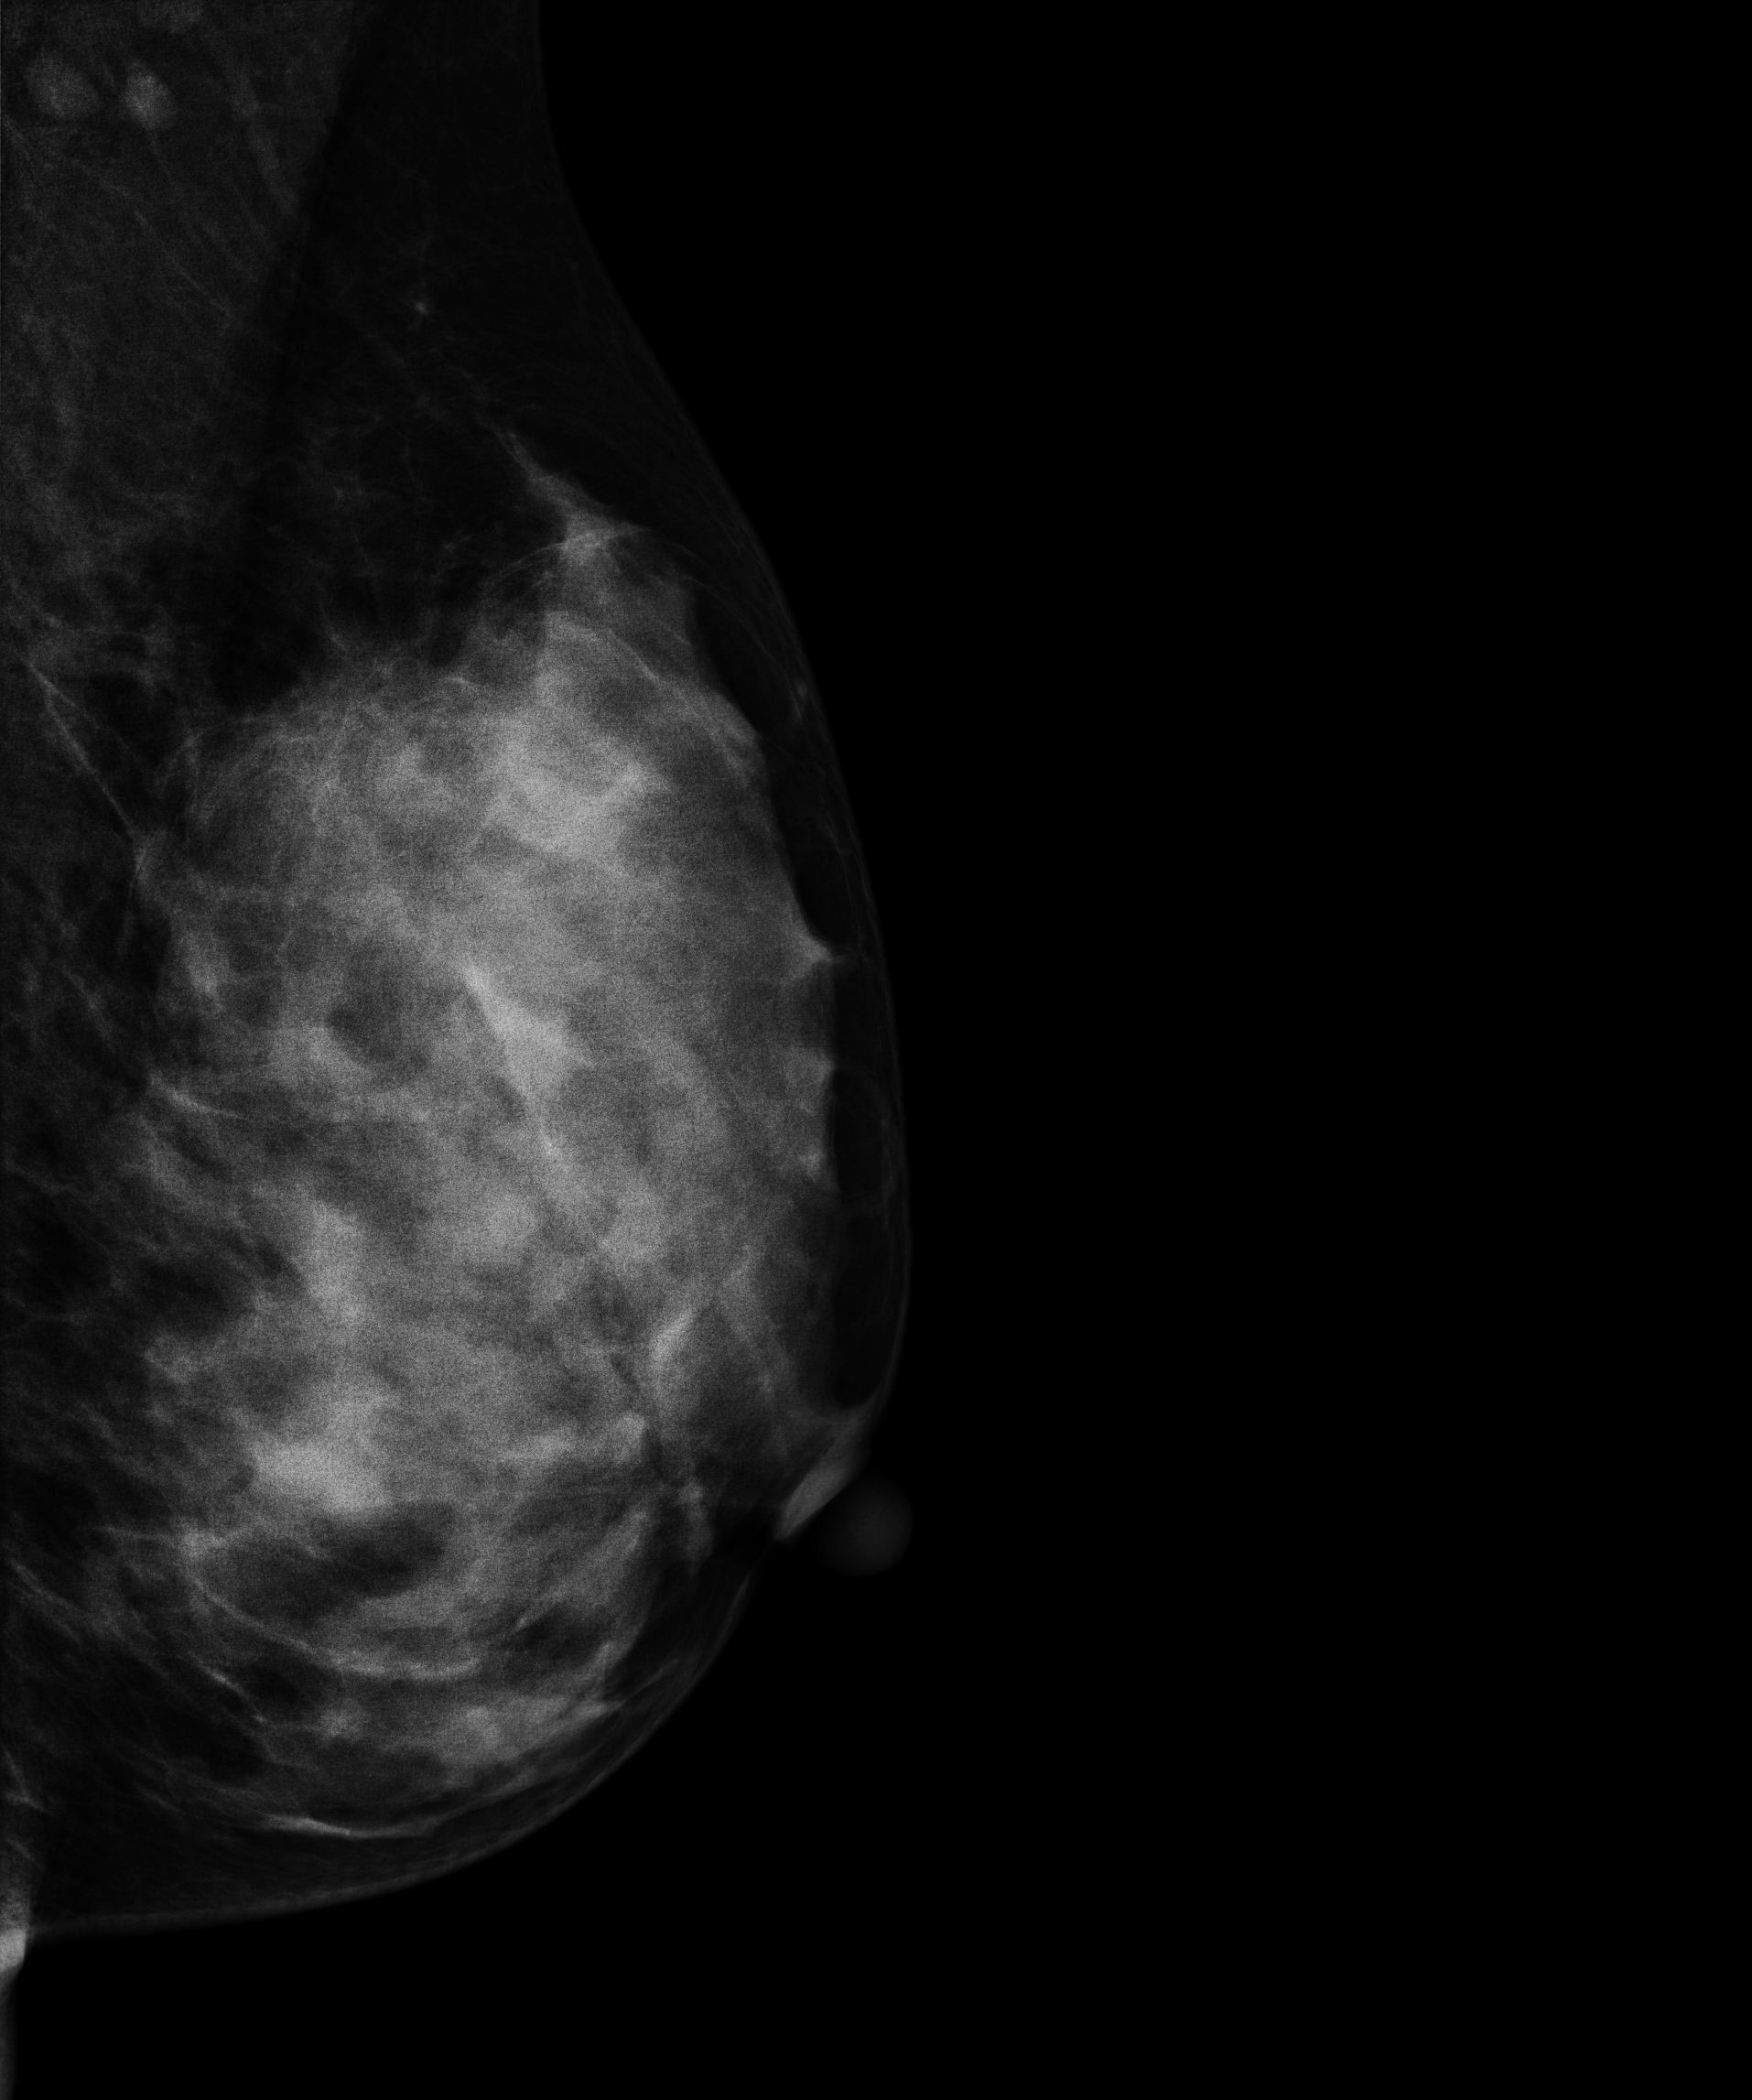
Left-breast mammogram, MLO. 42 y/o patient.
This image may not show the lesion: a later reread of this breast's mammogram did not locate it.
This breast has a mass, biopsy-confirmed malignant.